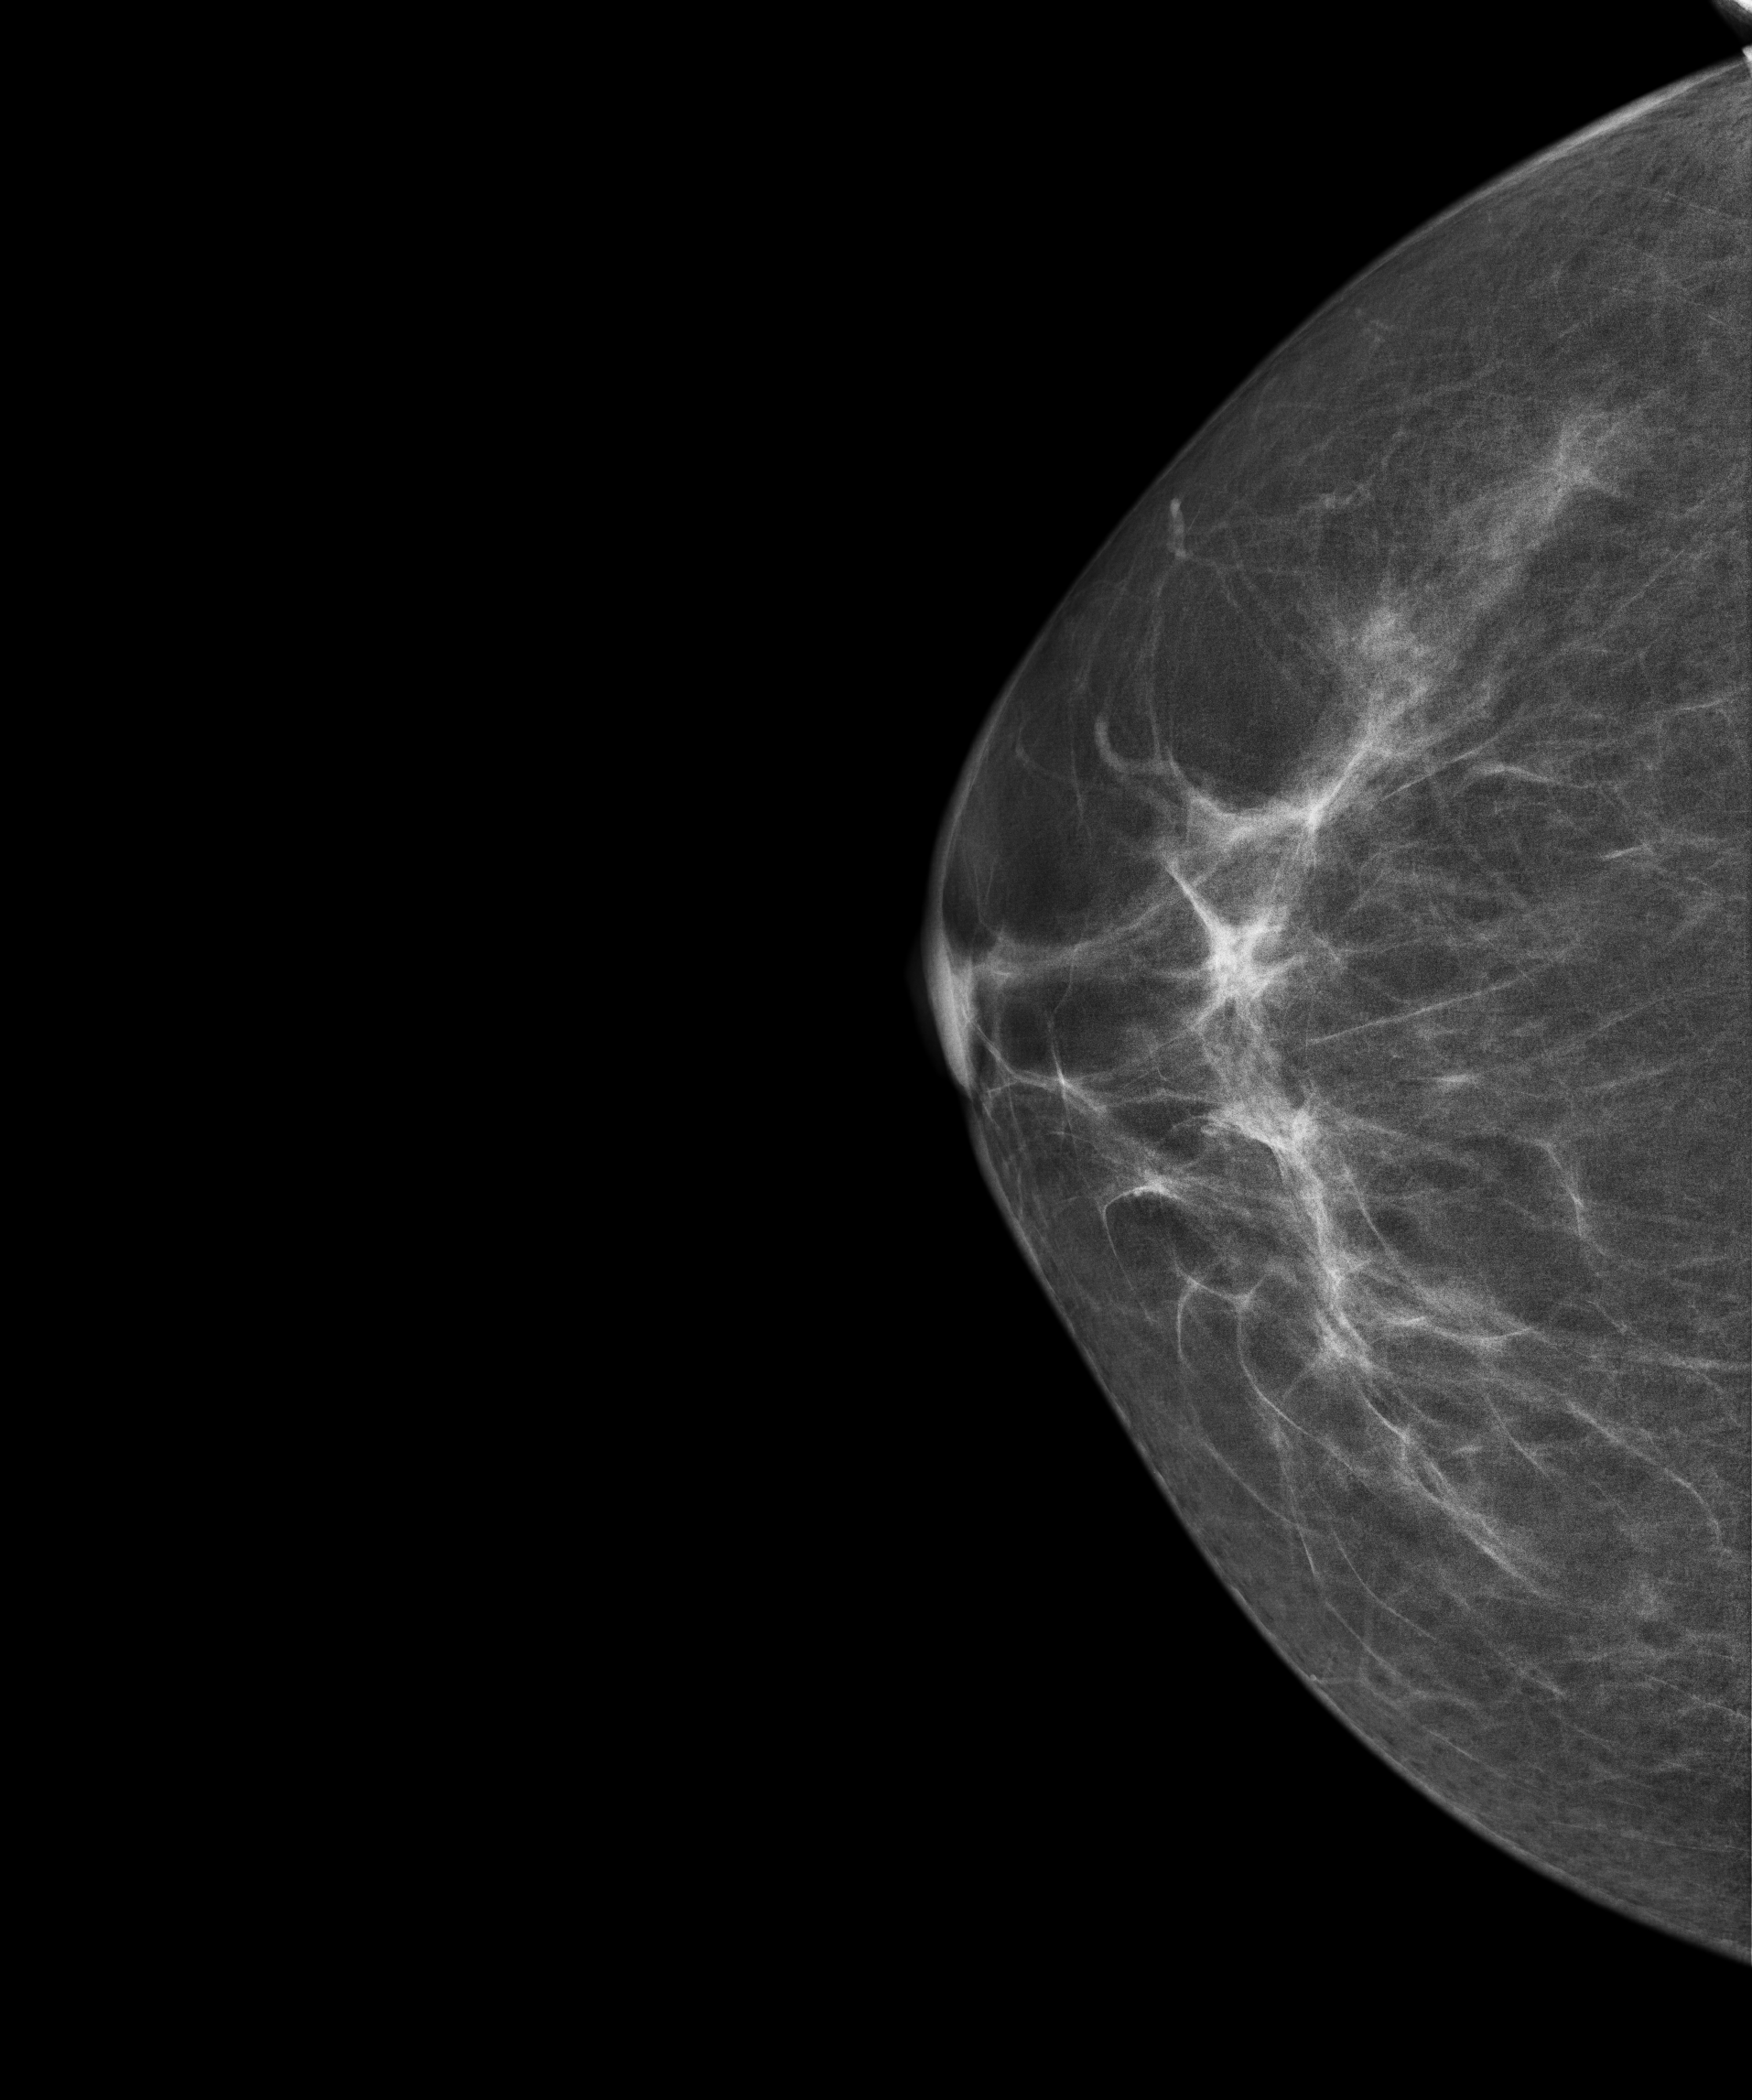
Right-breast mammogram, cranio-caudal. 69-year-old patient.
Contralateral breast — no documented abnormality on this side.